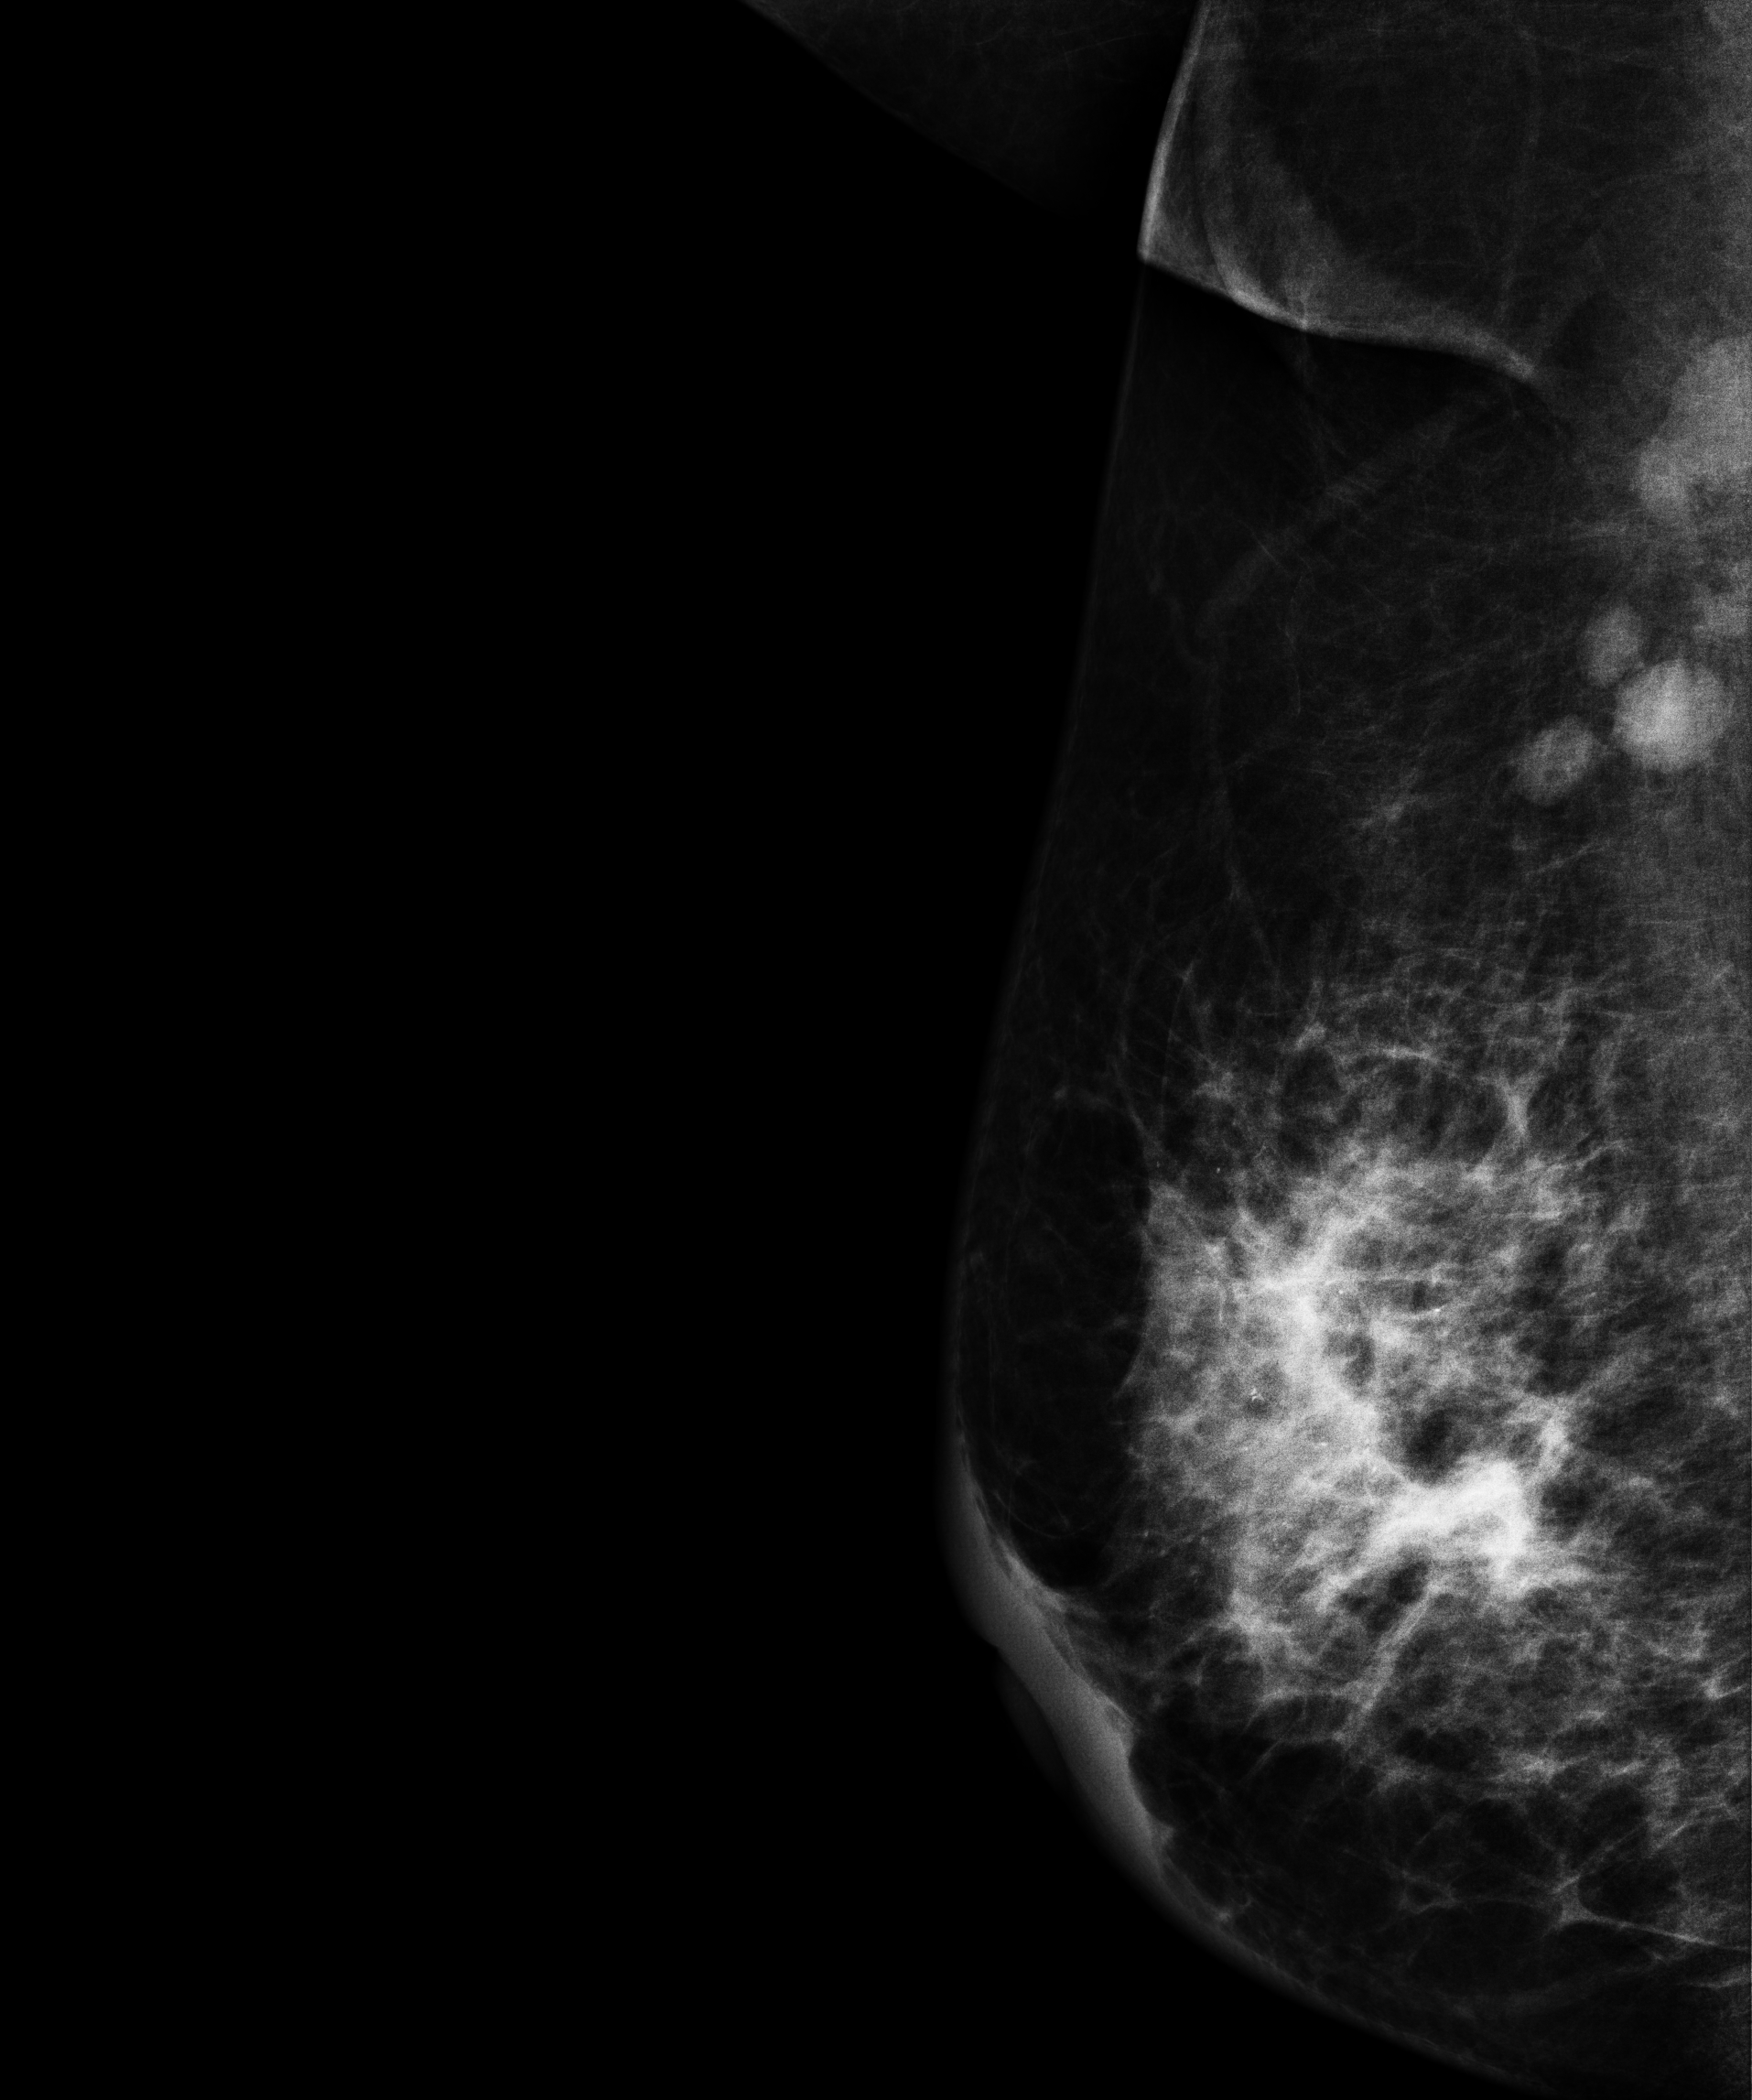
Mammogram, right breast, medio-lateral oblique view. 56-year-old patient.
This breast has a mass and calcifications, biopsy-proven malignant.